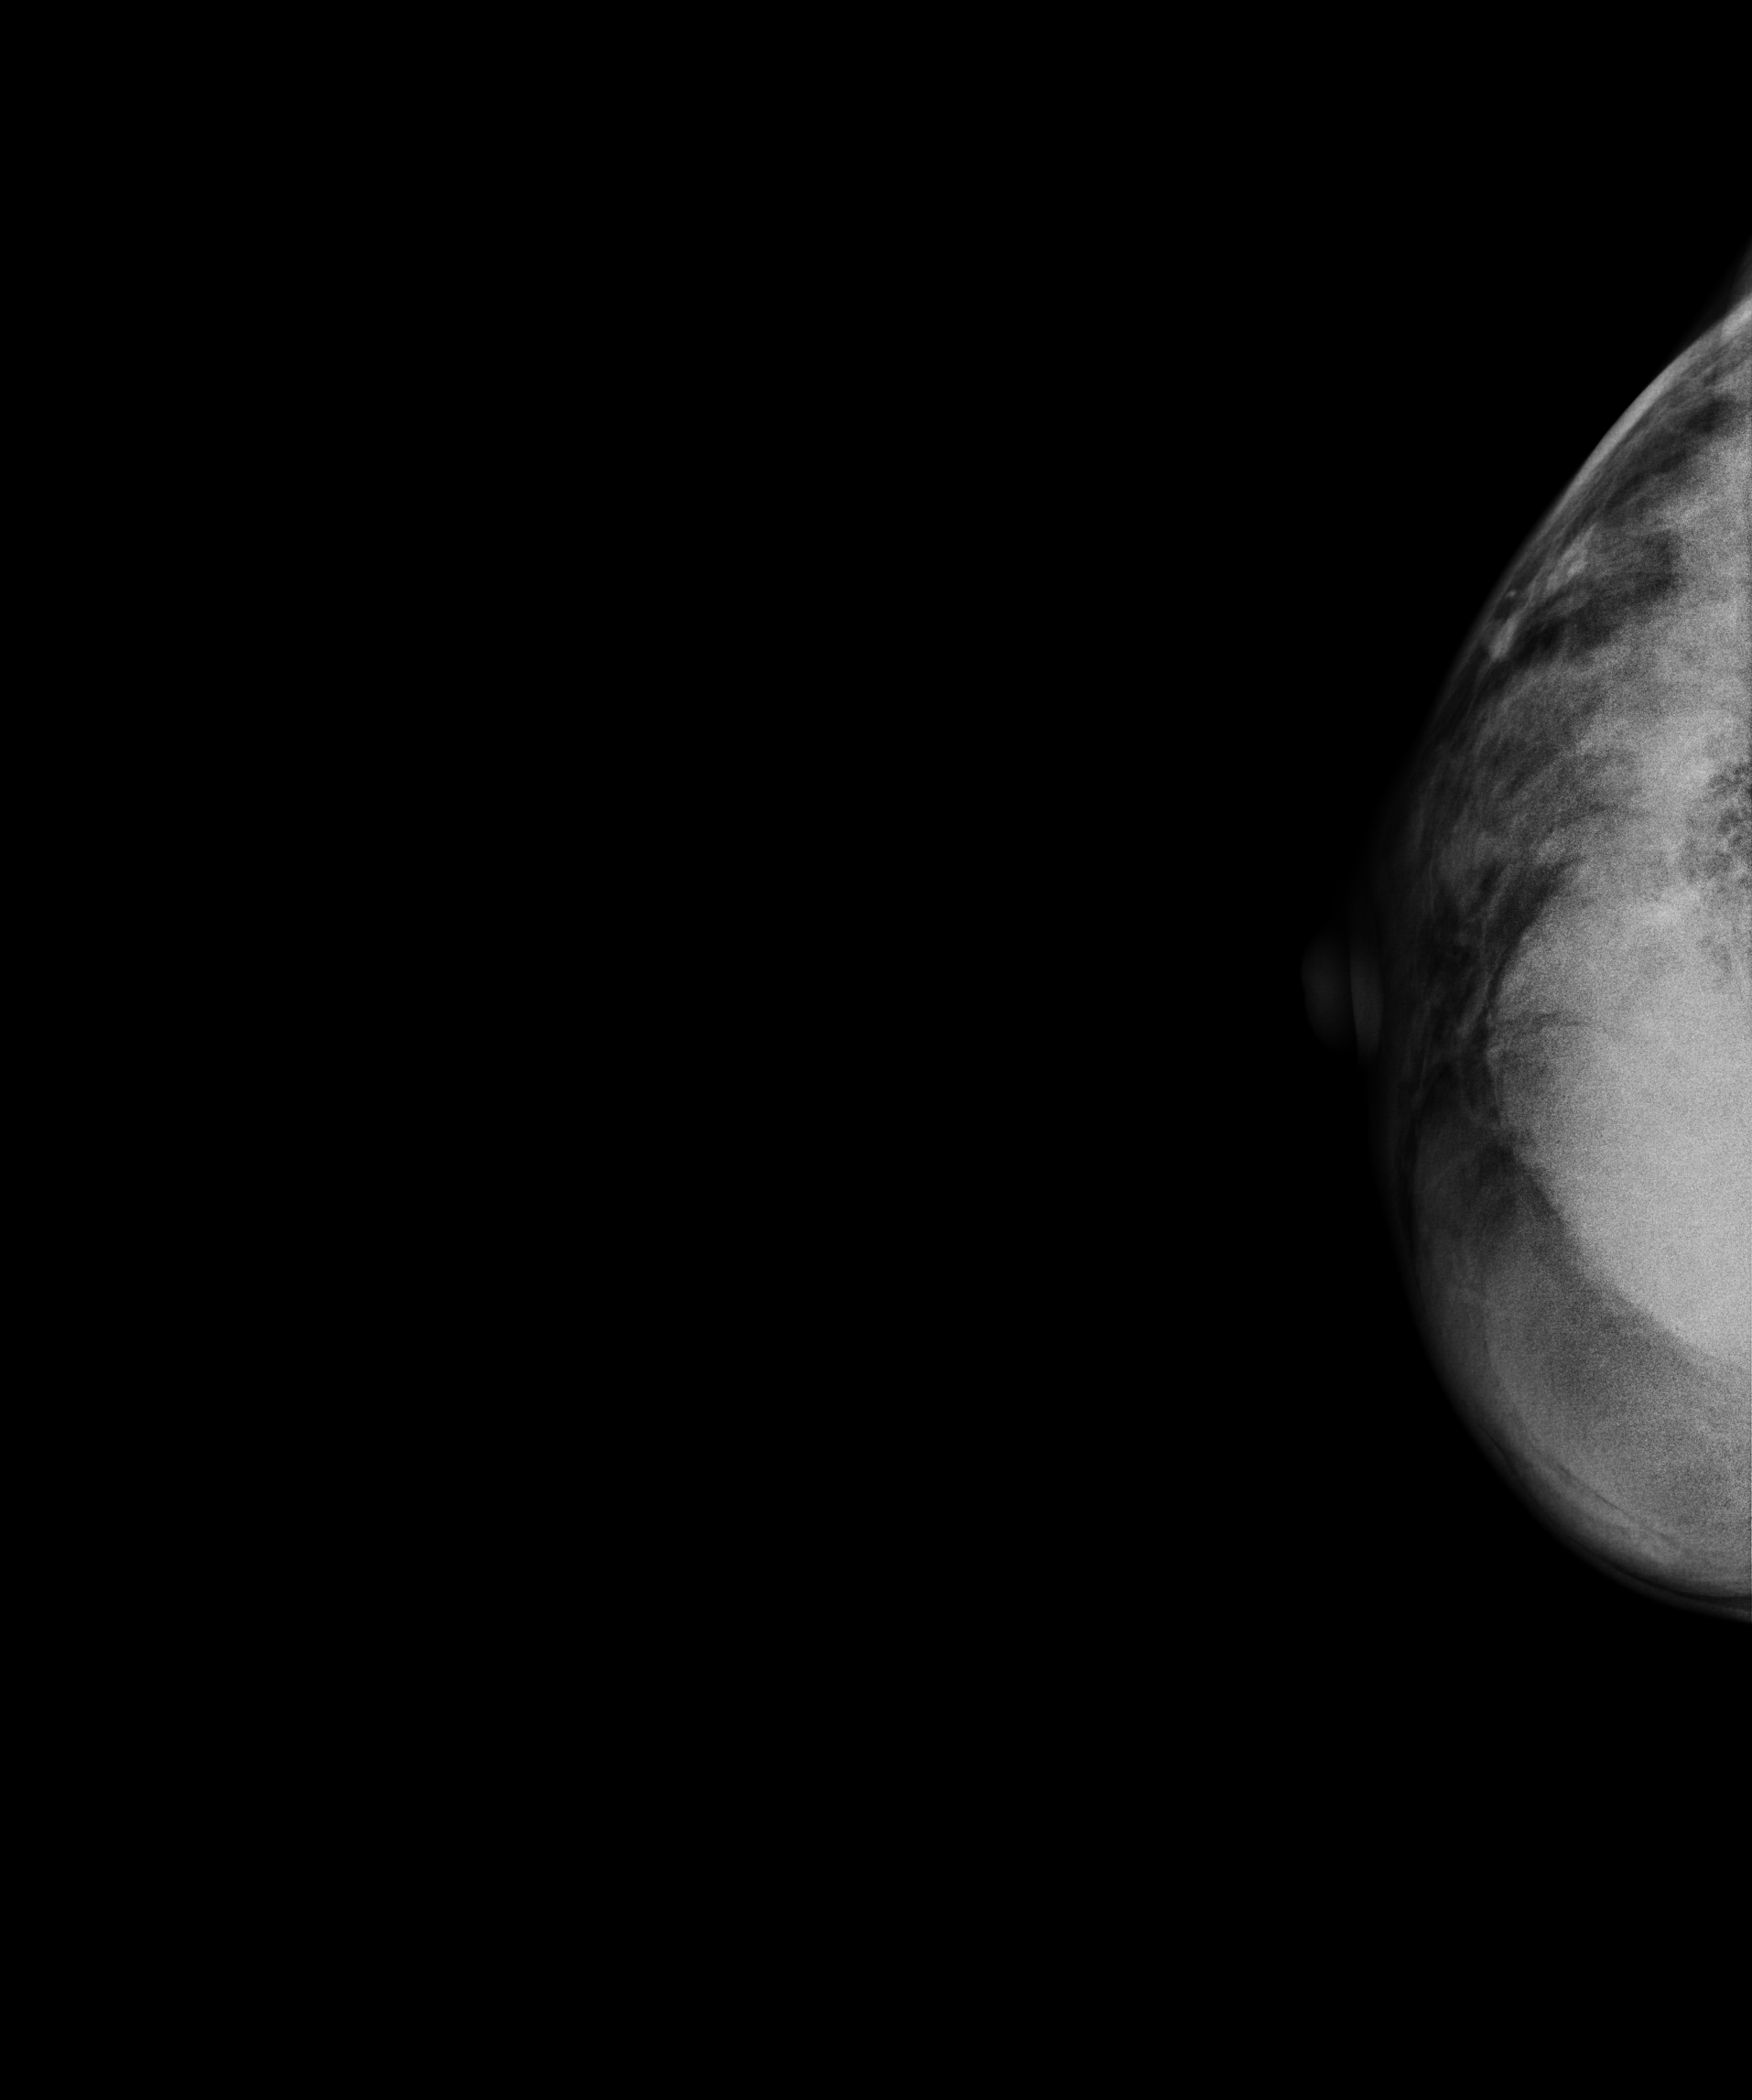
Digital mammography. Right breast, cranio-caudal projection. Patient age 48.
This breast has a mass, histologically confirmed malignant.